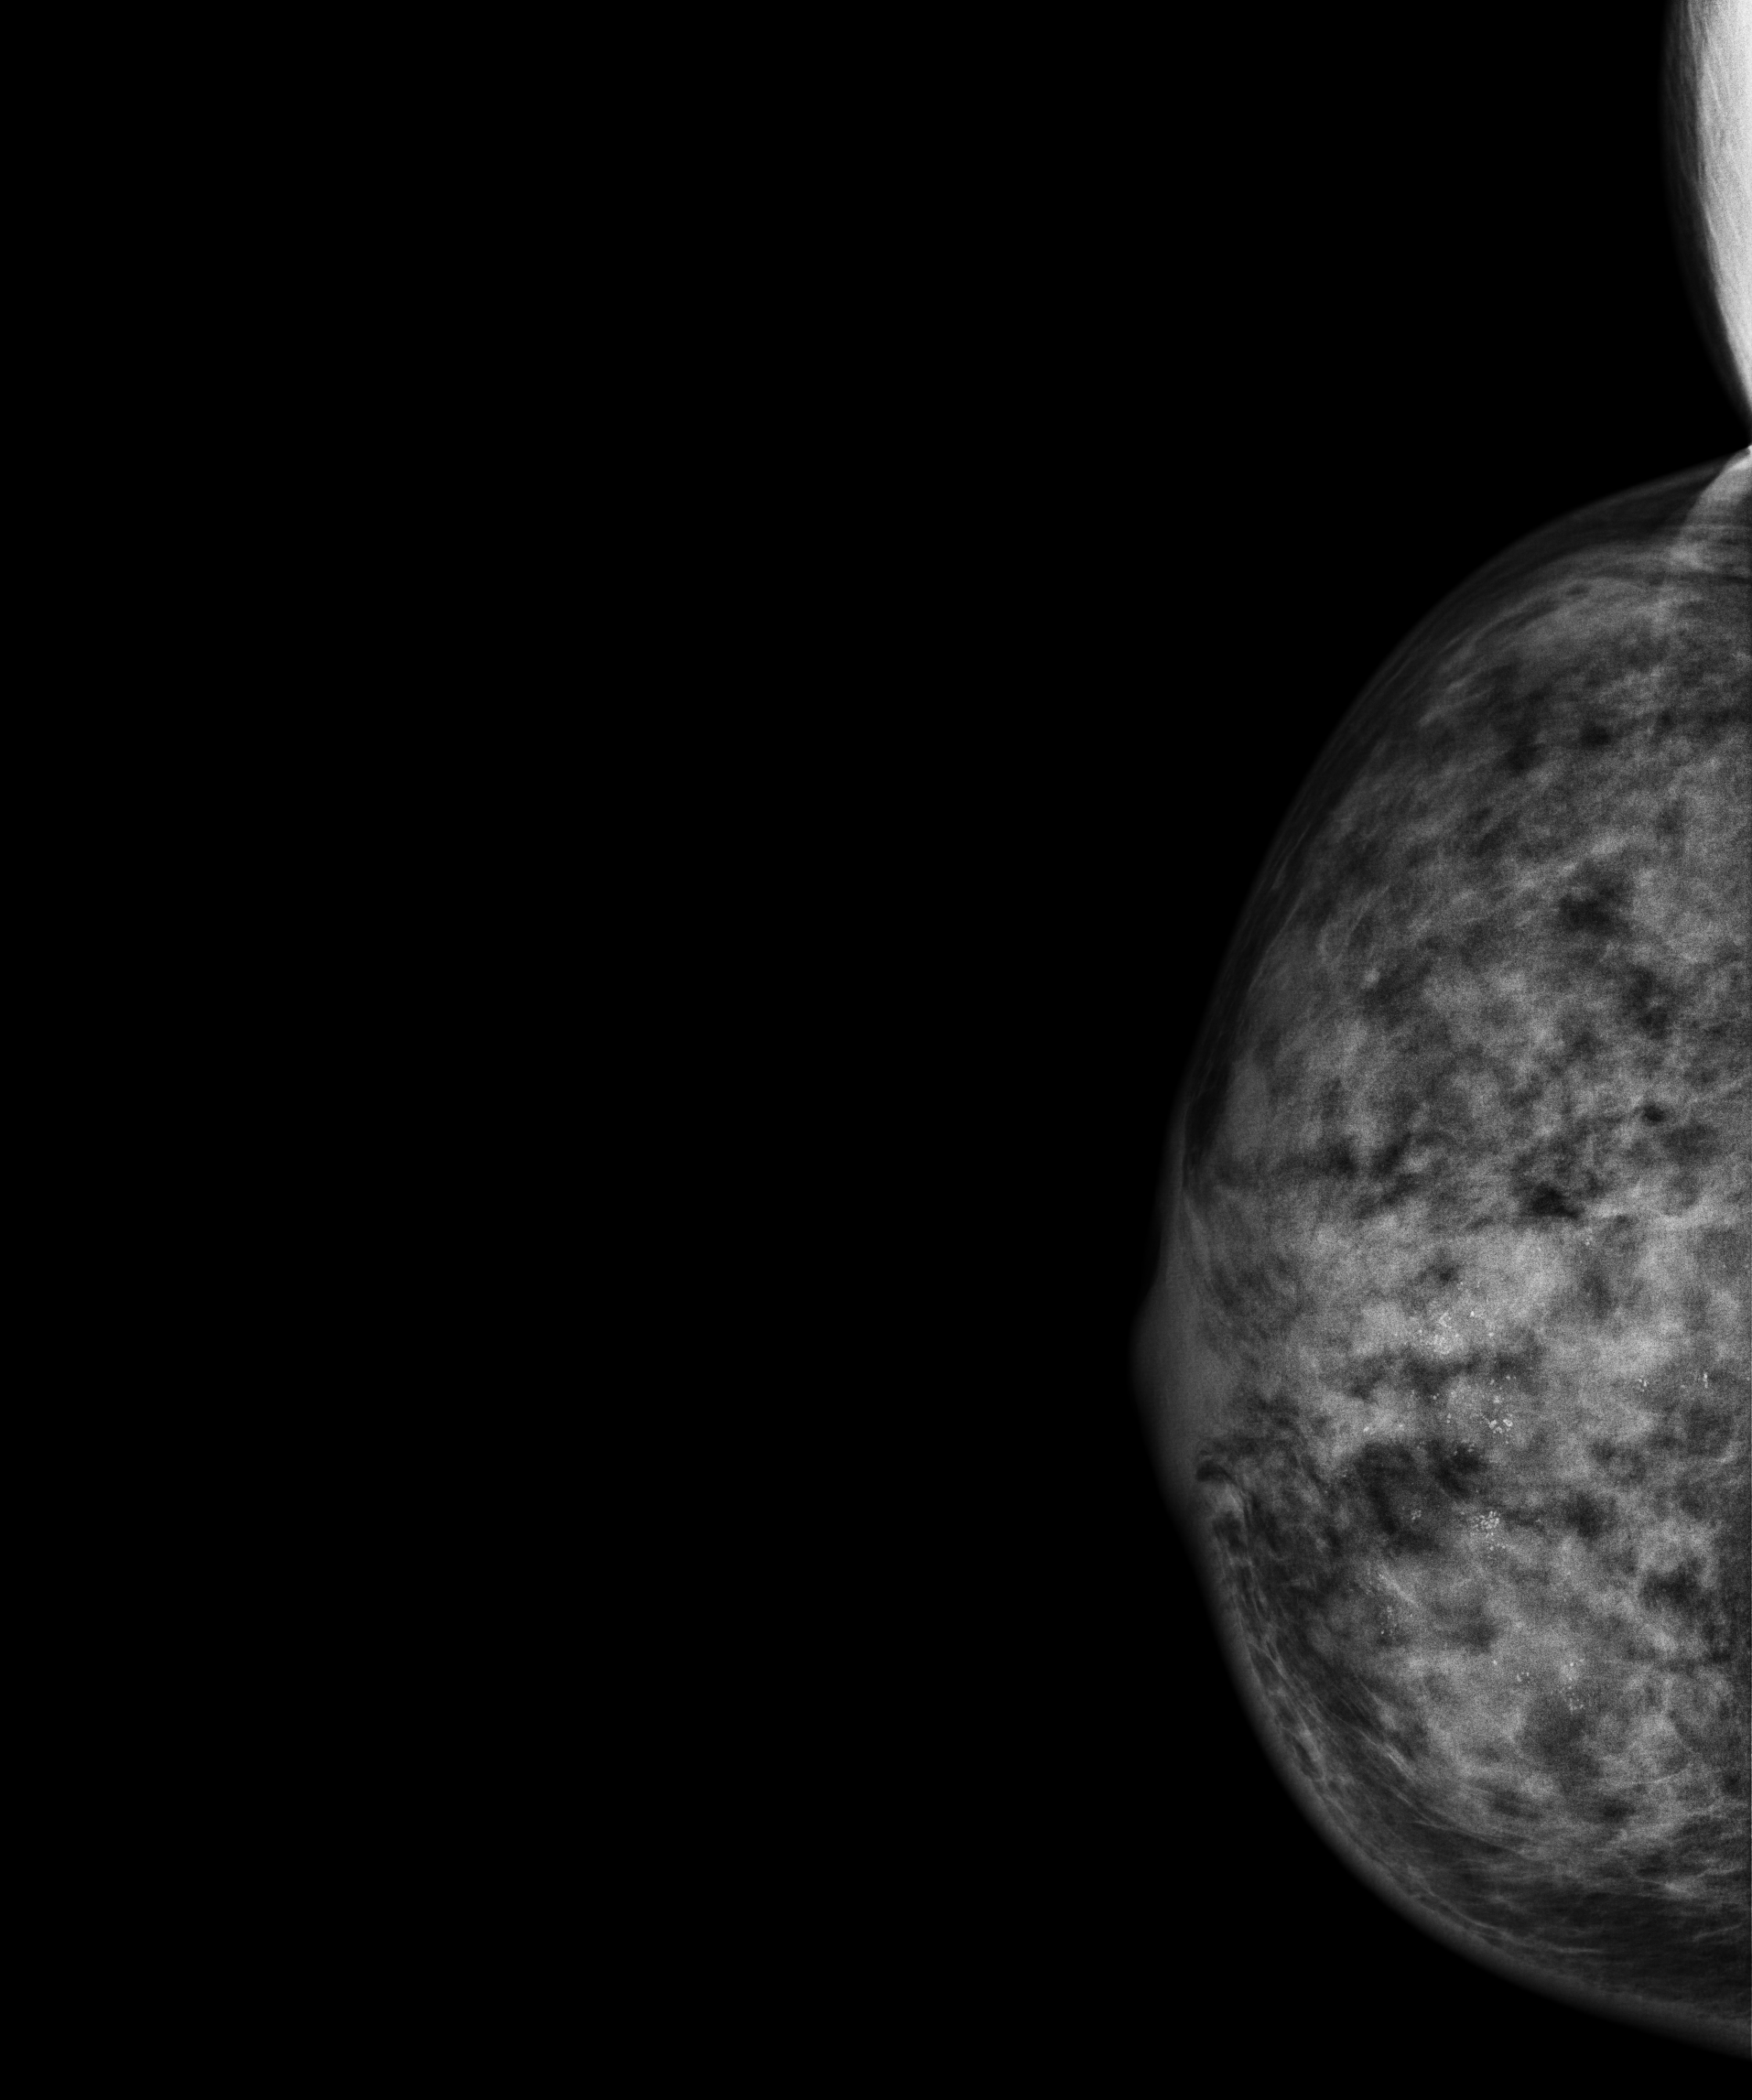
Right-breast mammogram, CC. Patient age 54.
Contralateral breast — no documented abnormality on this side.